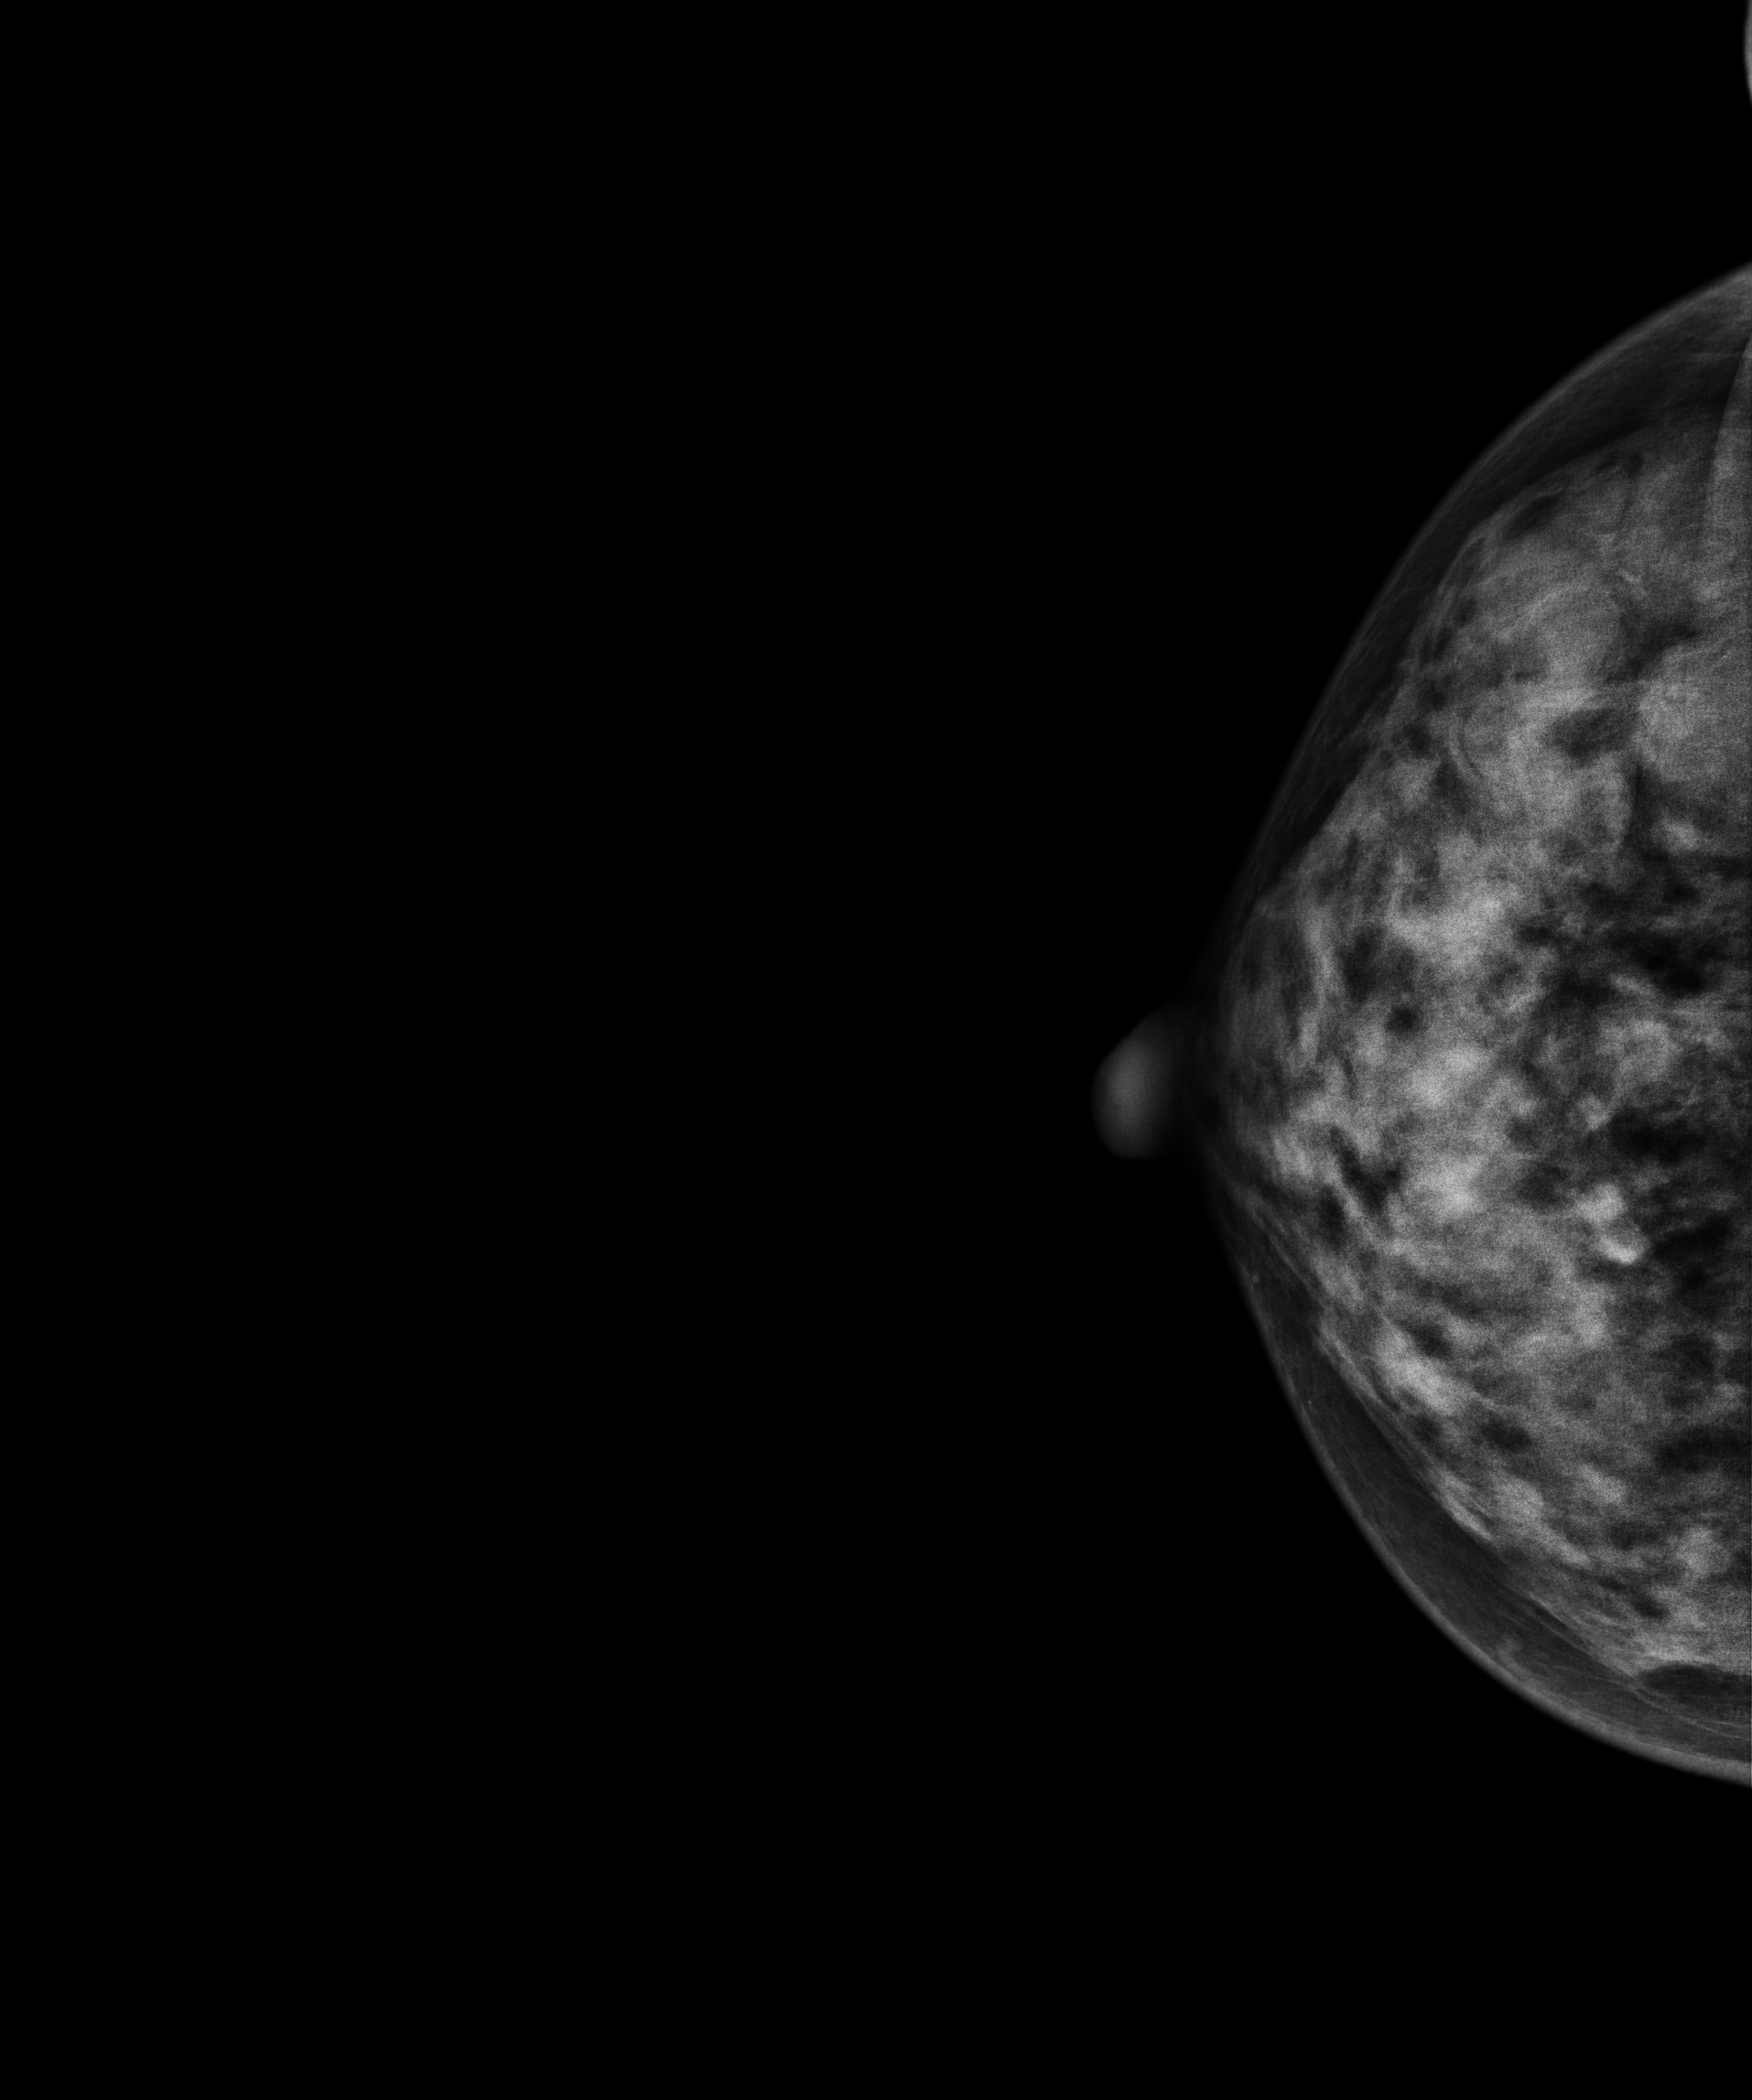
Mammogram — right cranio-caudal. 46-year-old patient.
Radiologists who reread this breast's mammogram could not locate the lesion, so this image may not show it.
This breast has a mass, biopsy-confirmed benign.